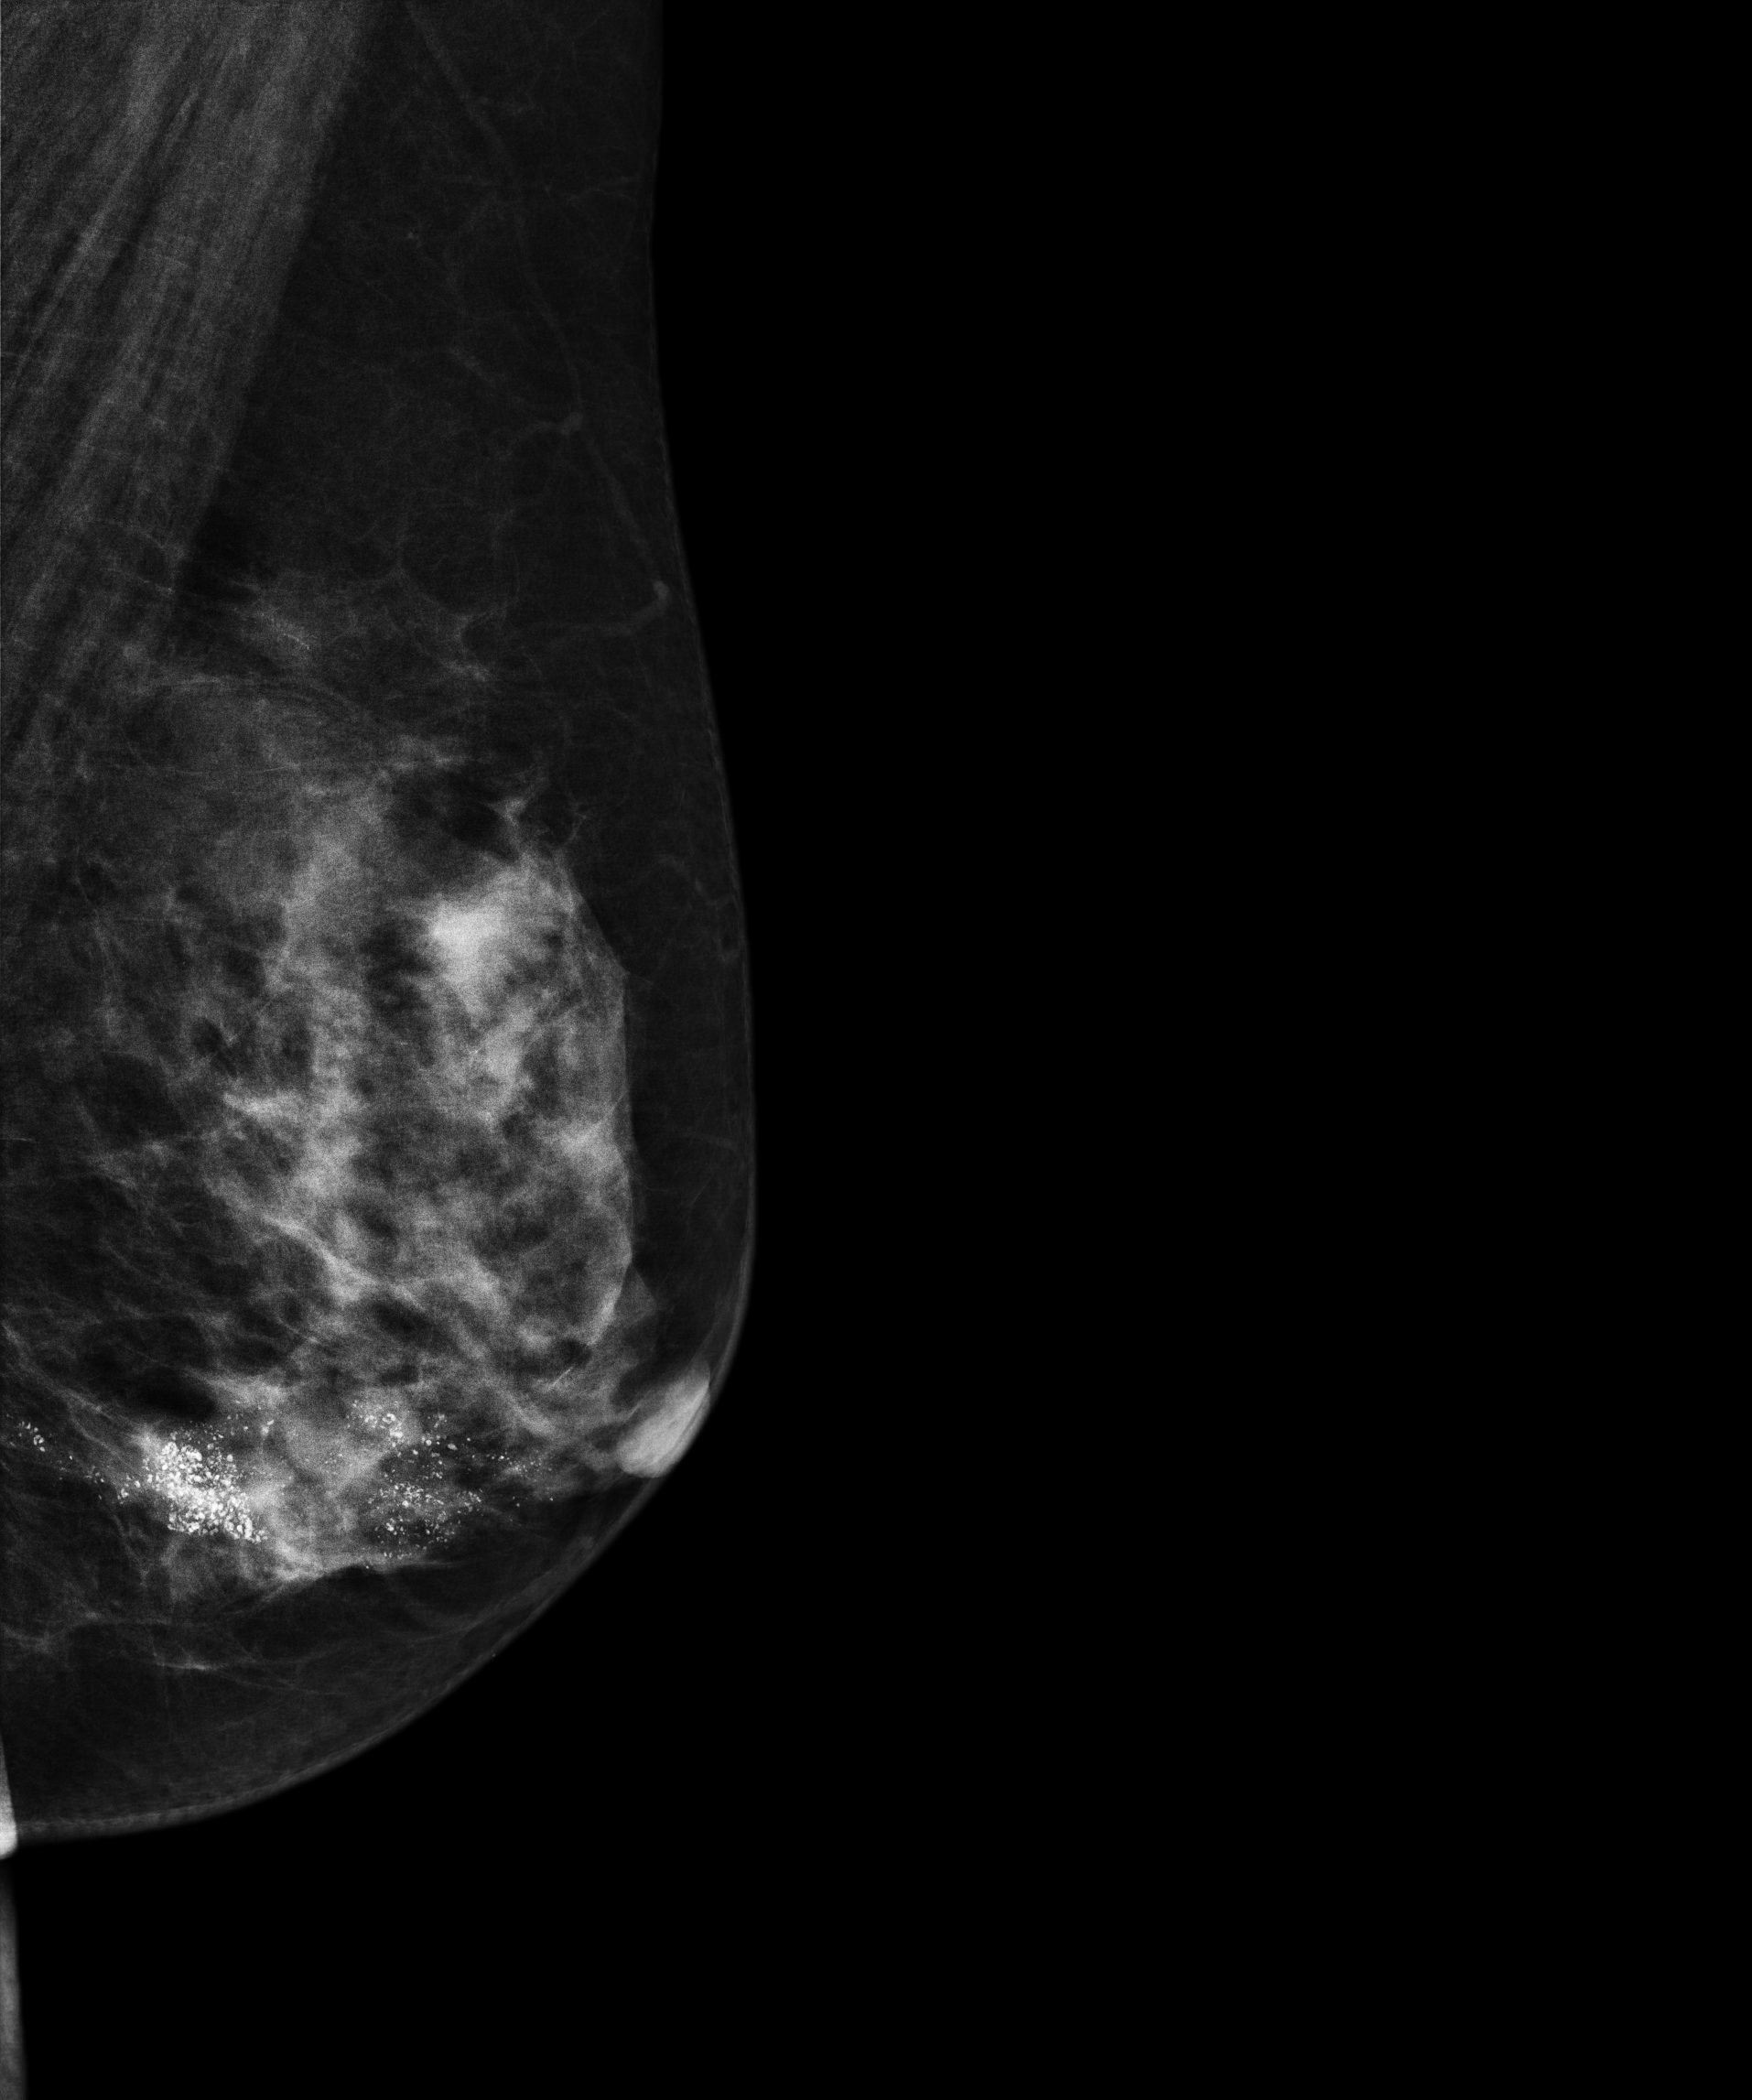
Mammogram, left breast, MLO view. 60 y/o patient.
This breast has a mass and calcifications, biopsy-confirmed malignant. Molecular subtype: luminal B.